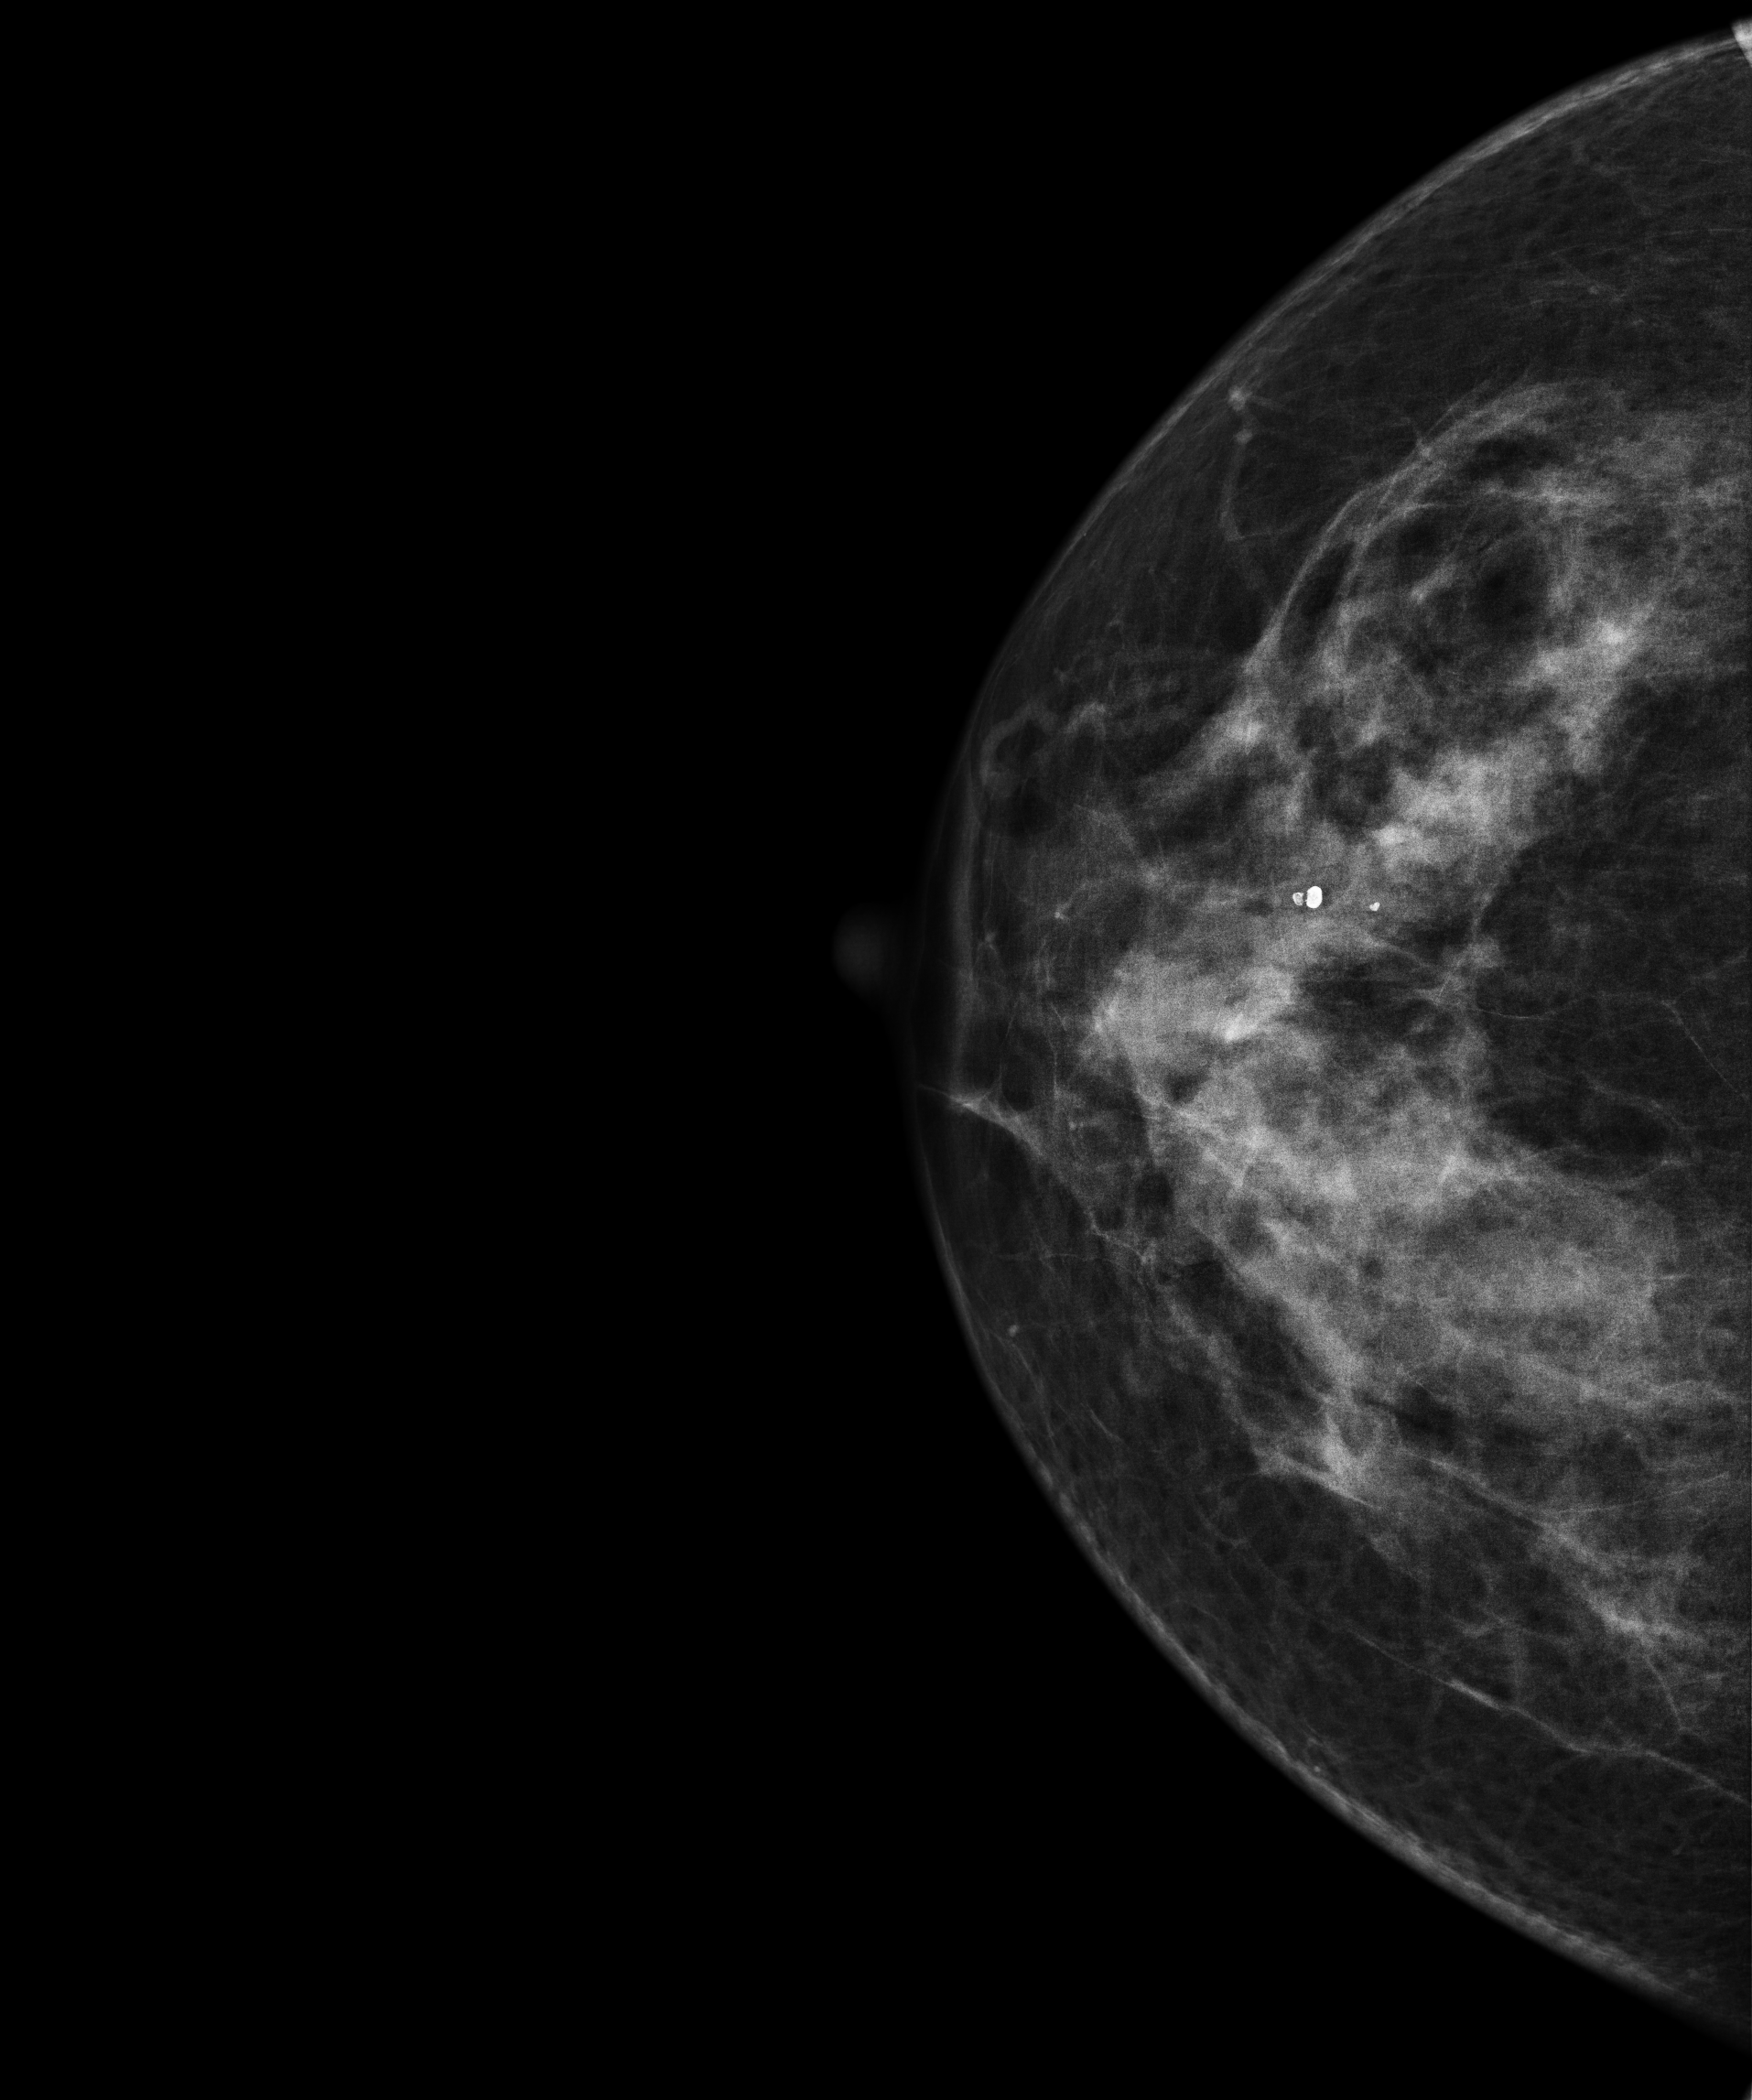
Mammogram, right breast, CC view. Patient age 58.
Contralateral breast — no documented abnormality on this side.